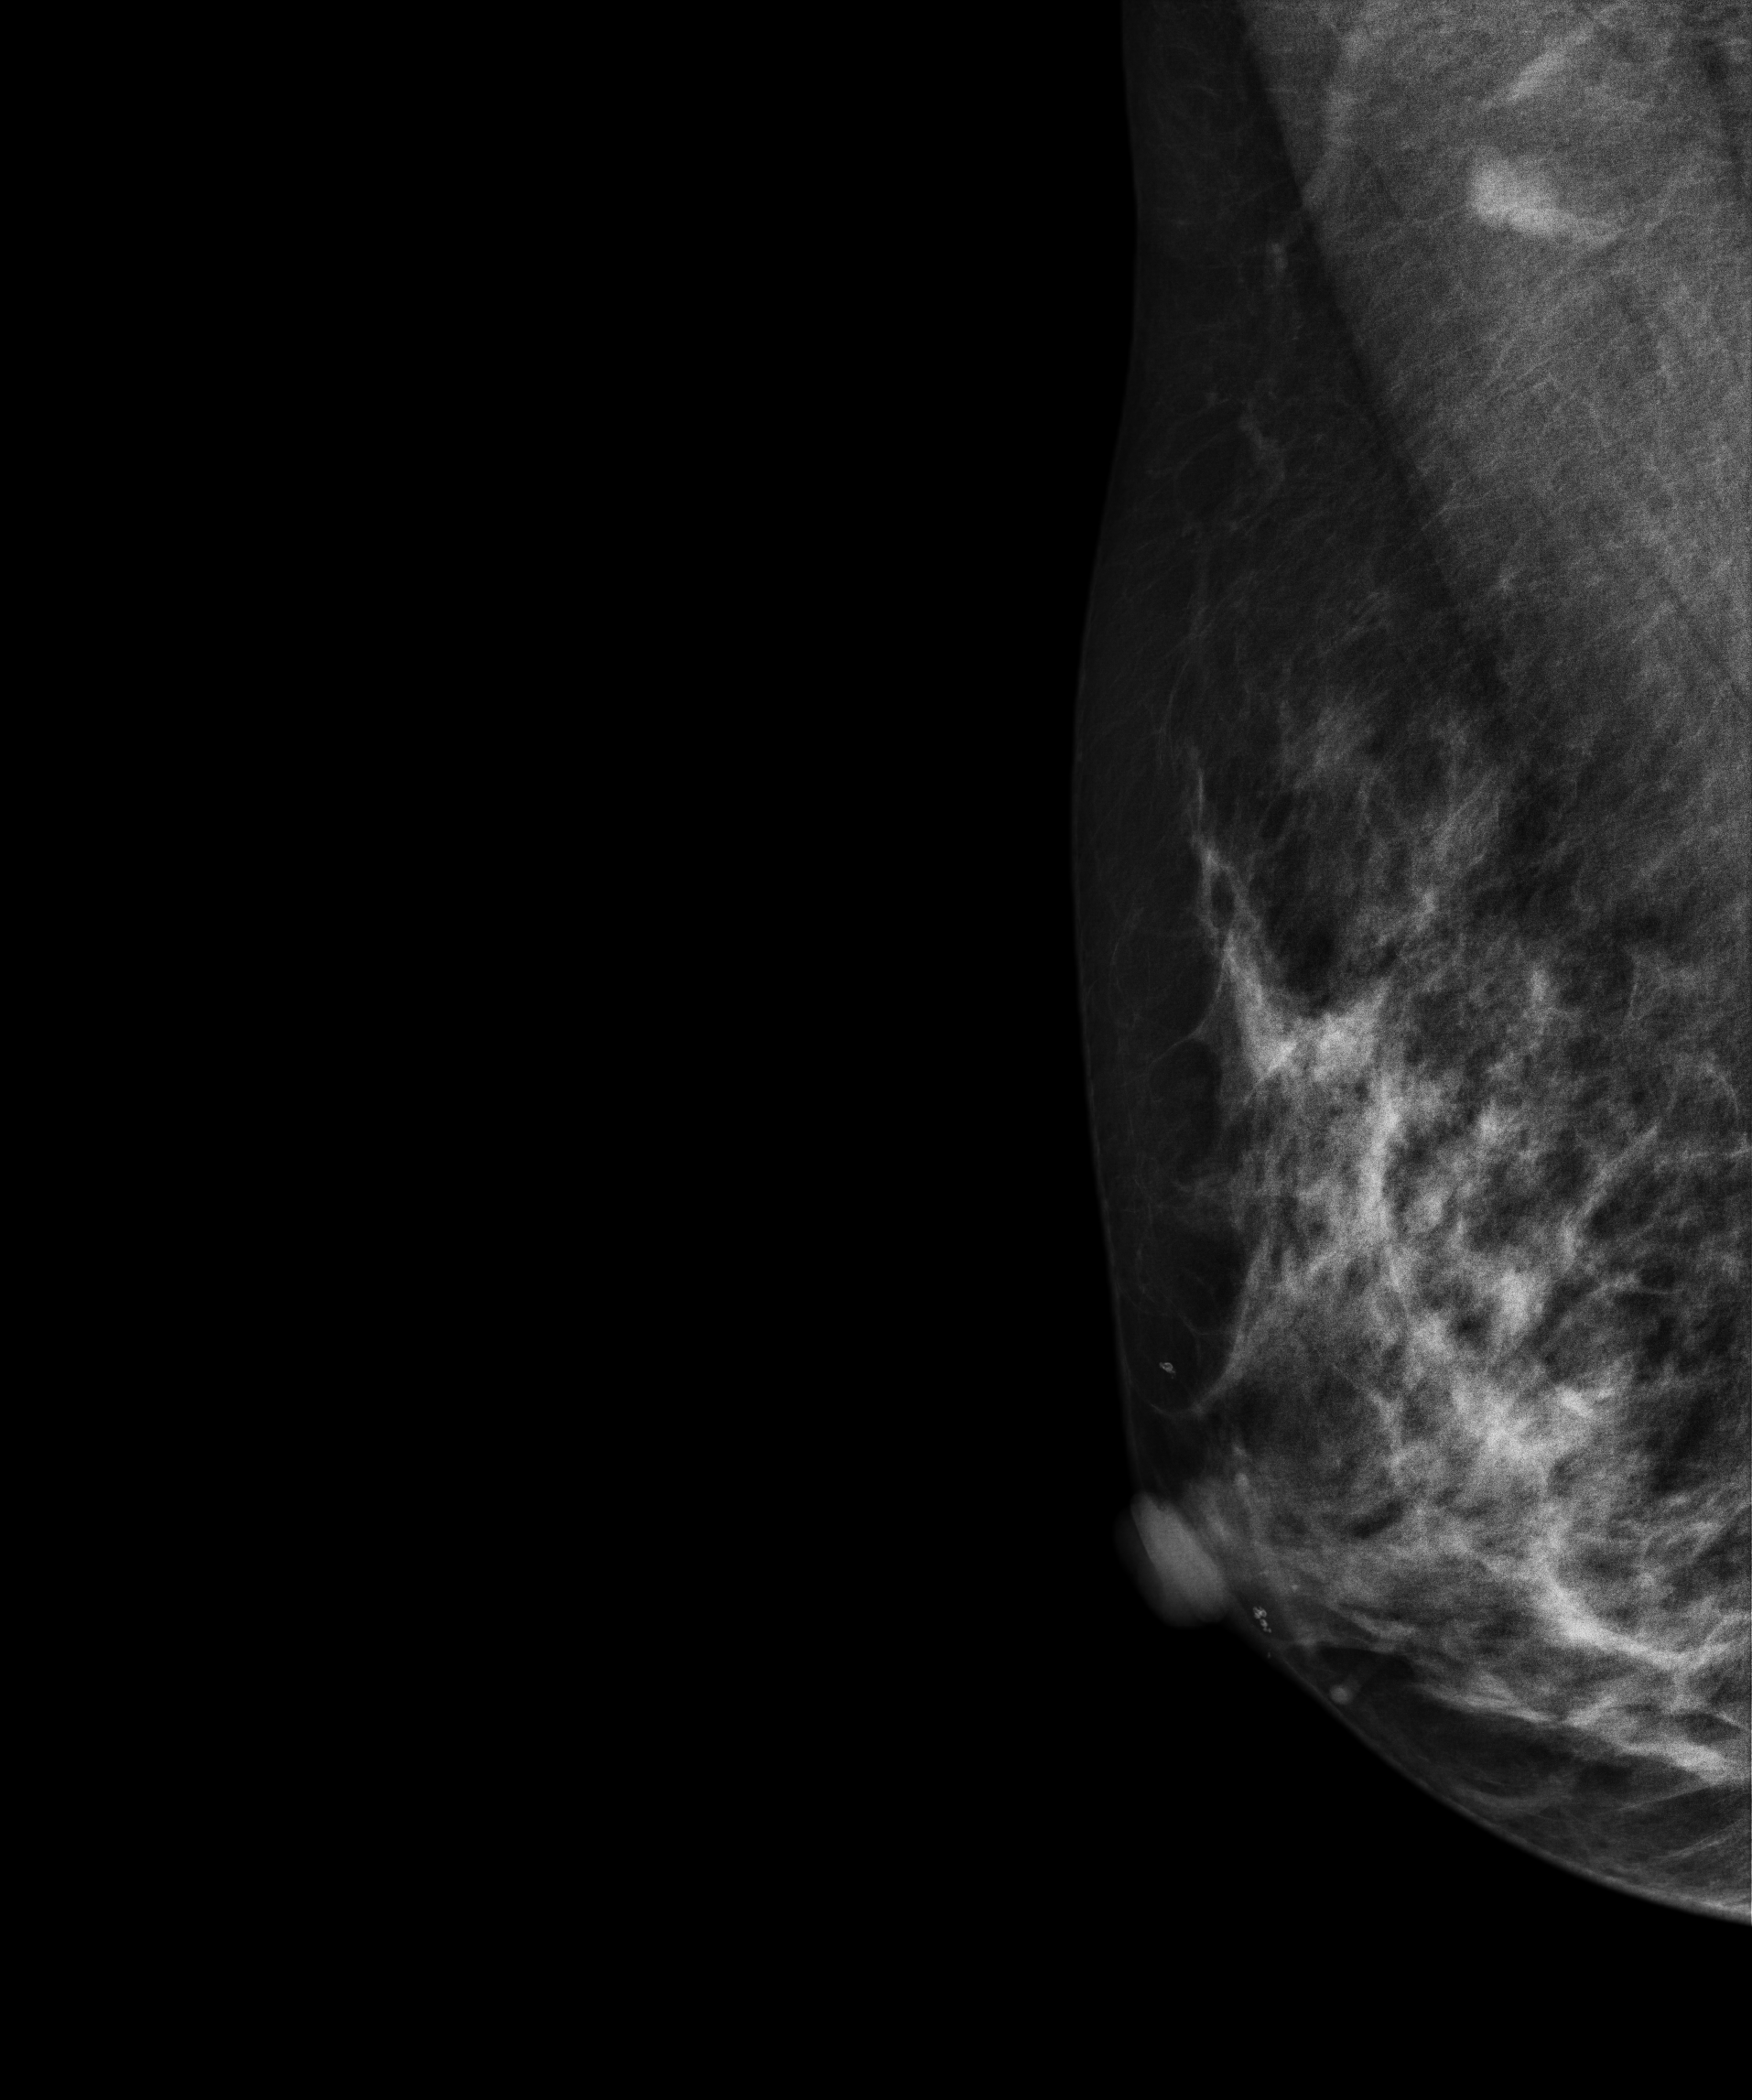
Digital mammography. Right breast, MLO projection. Patient age 37.
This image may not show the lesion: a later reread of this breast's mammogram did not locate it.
This breast has a mass, biopsy-proven benign.